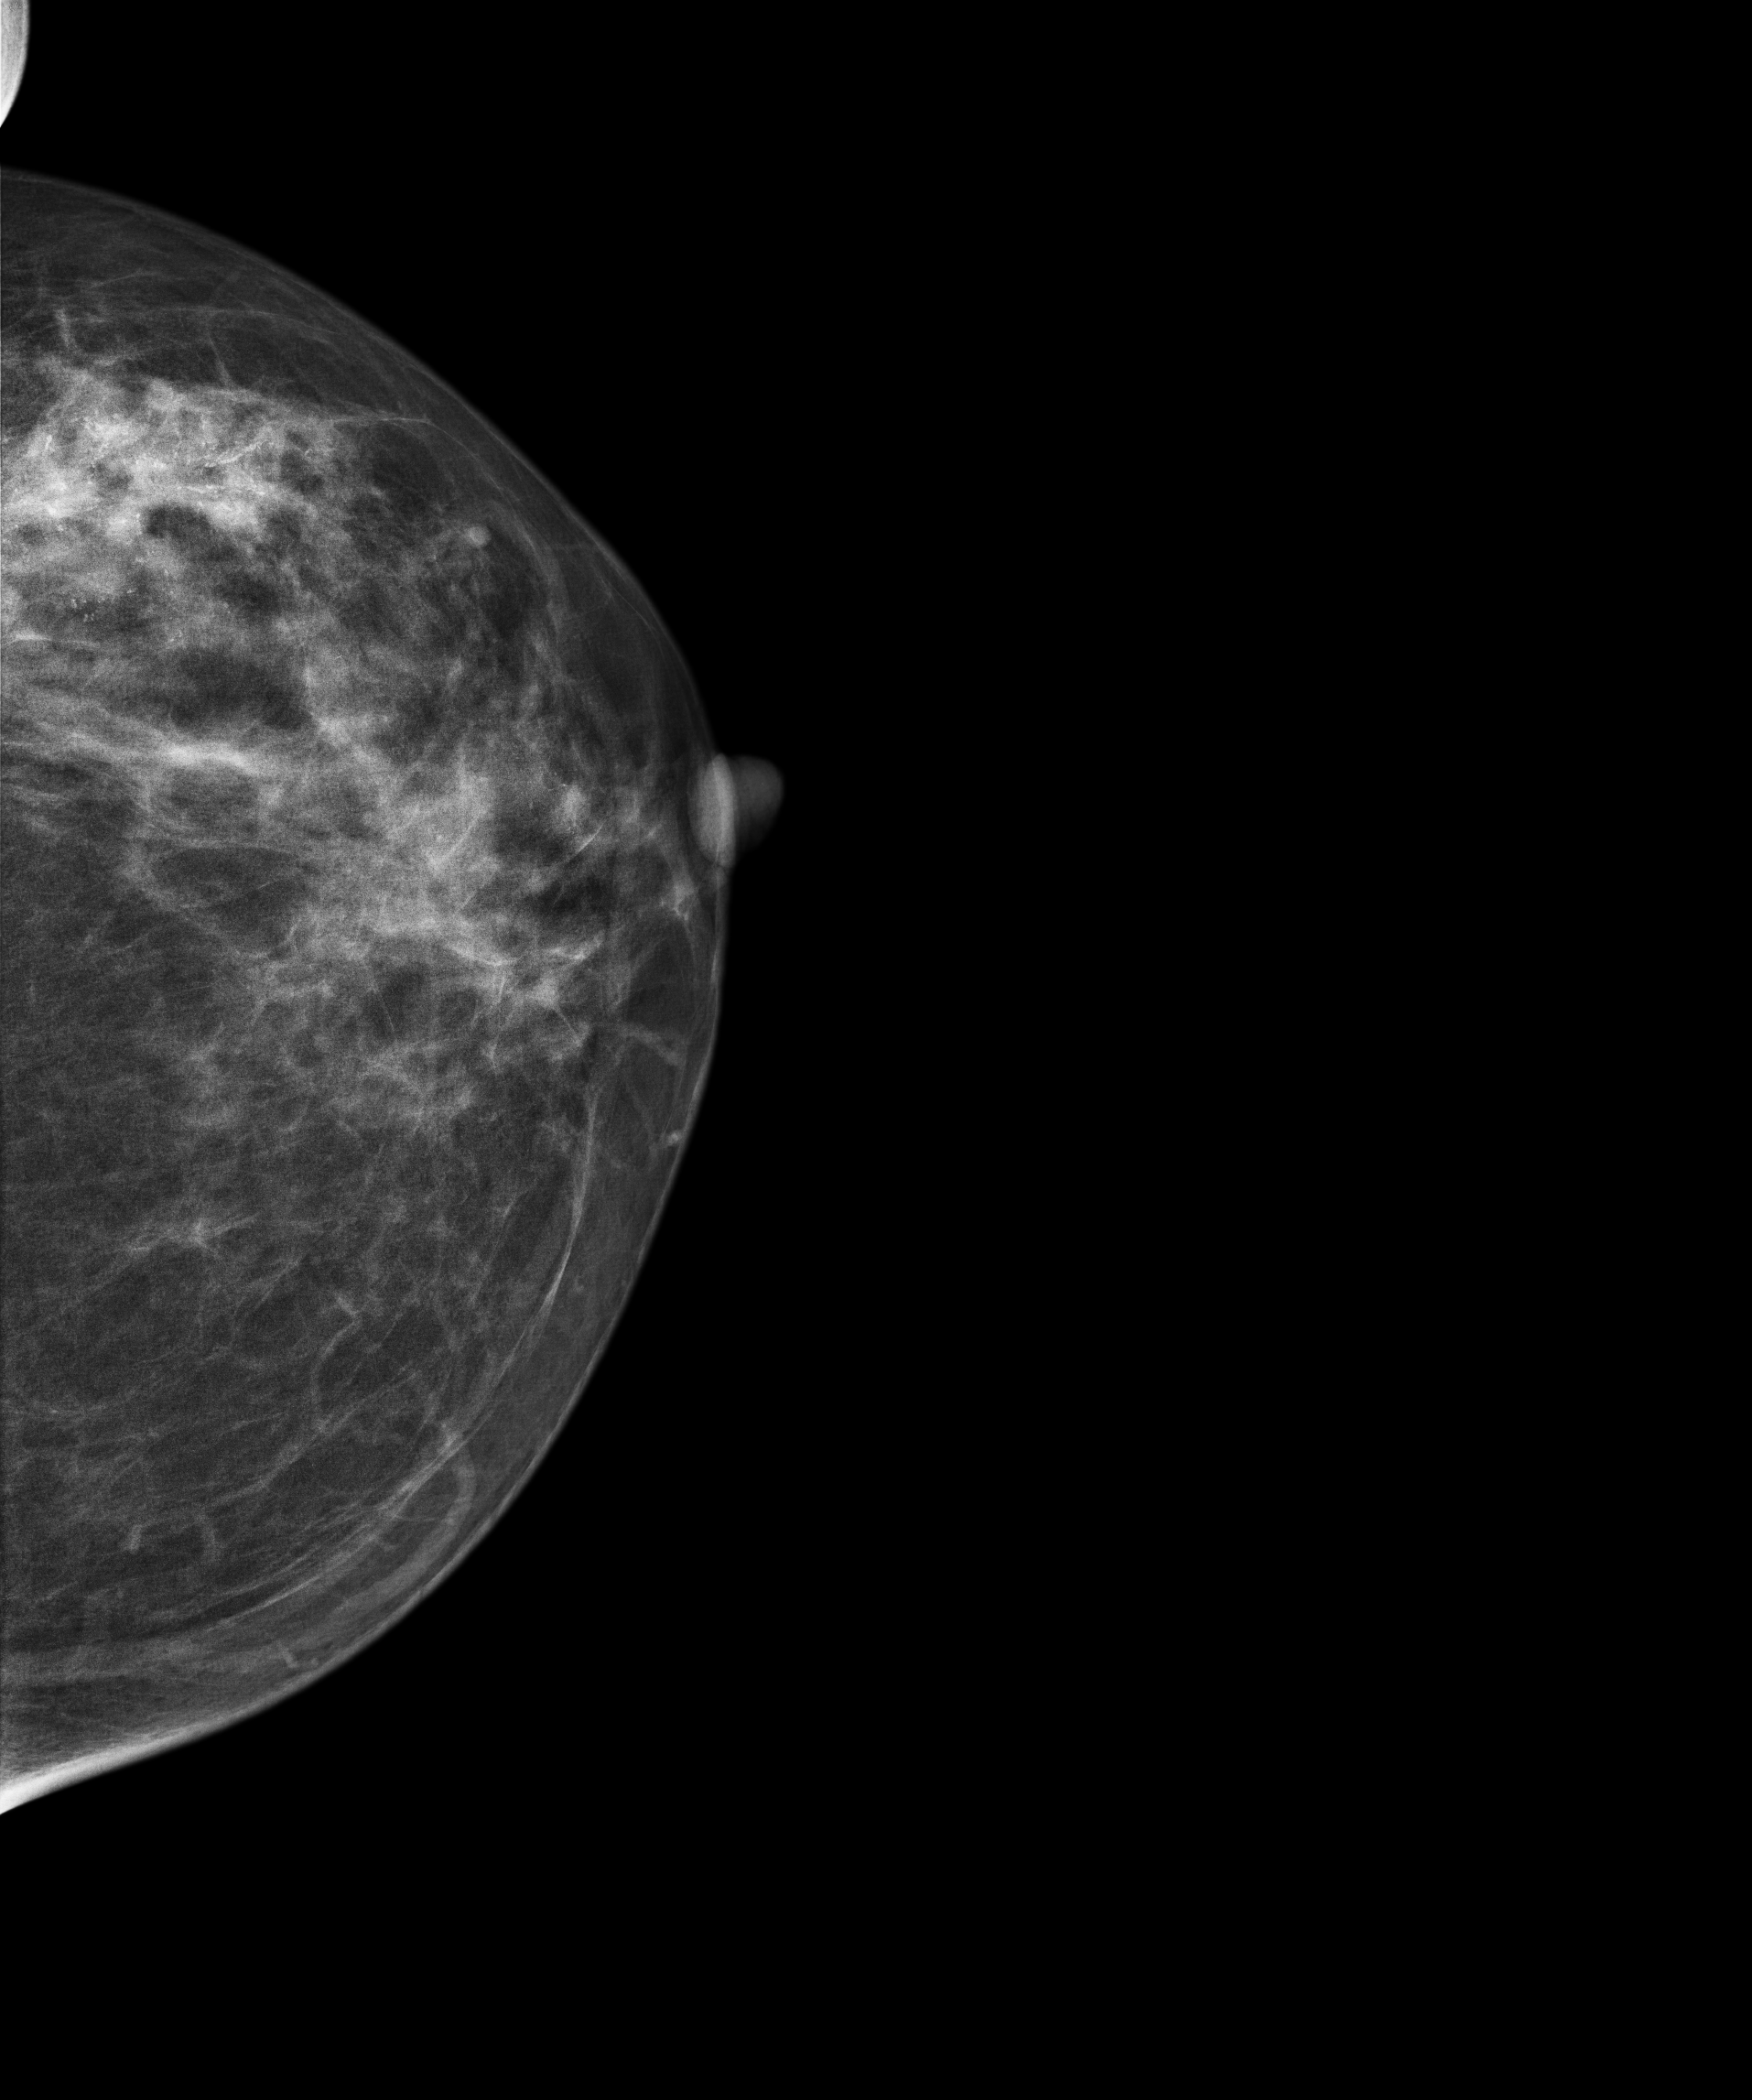
Mammogram — left cranio-caudal. Patient age 58.
This breast has a mass and calcifications, histologically confirmed malignant. Molecular subtype: luminal A.